Mammogram — left CC. 42-year-old patient.
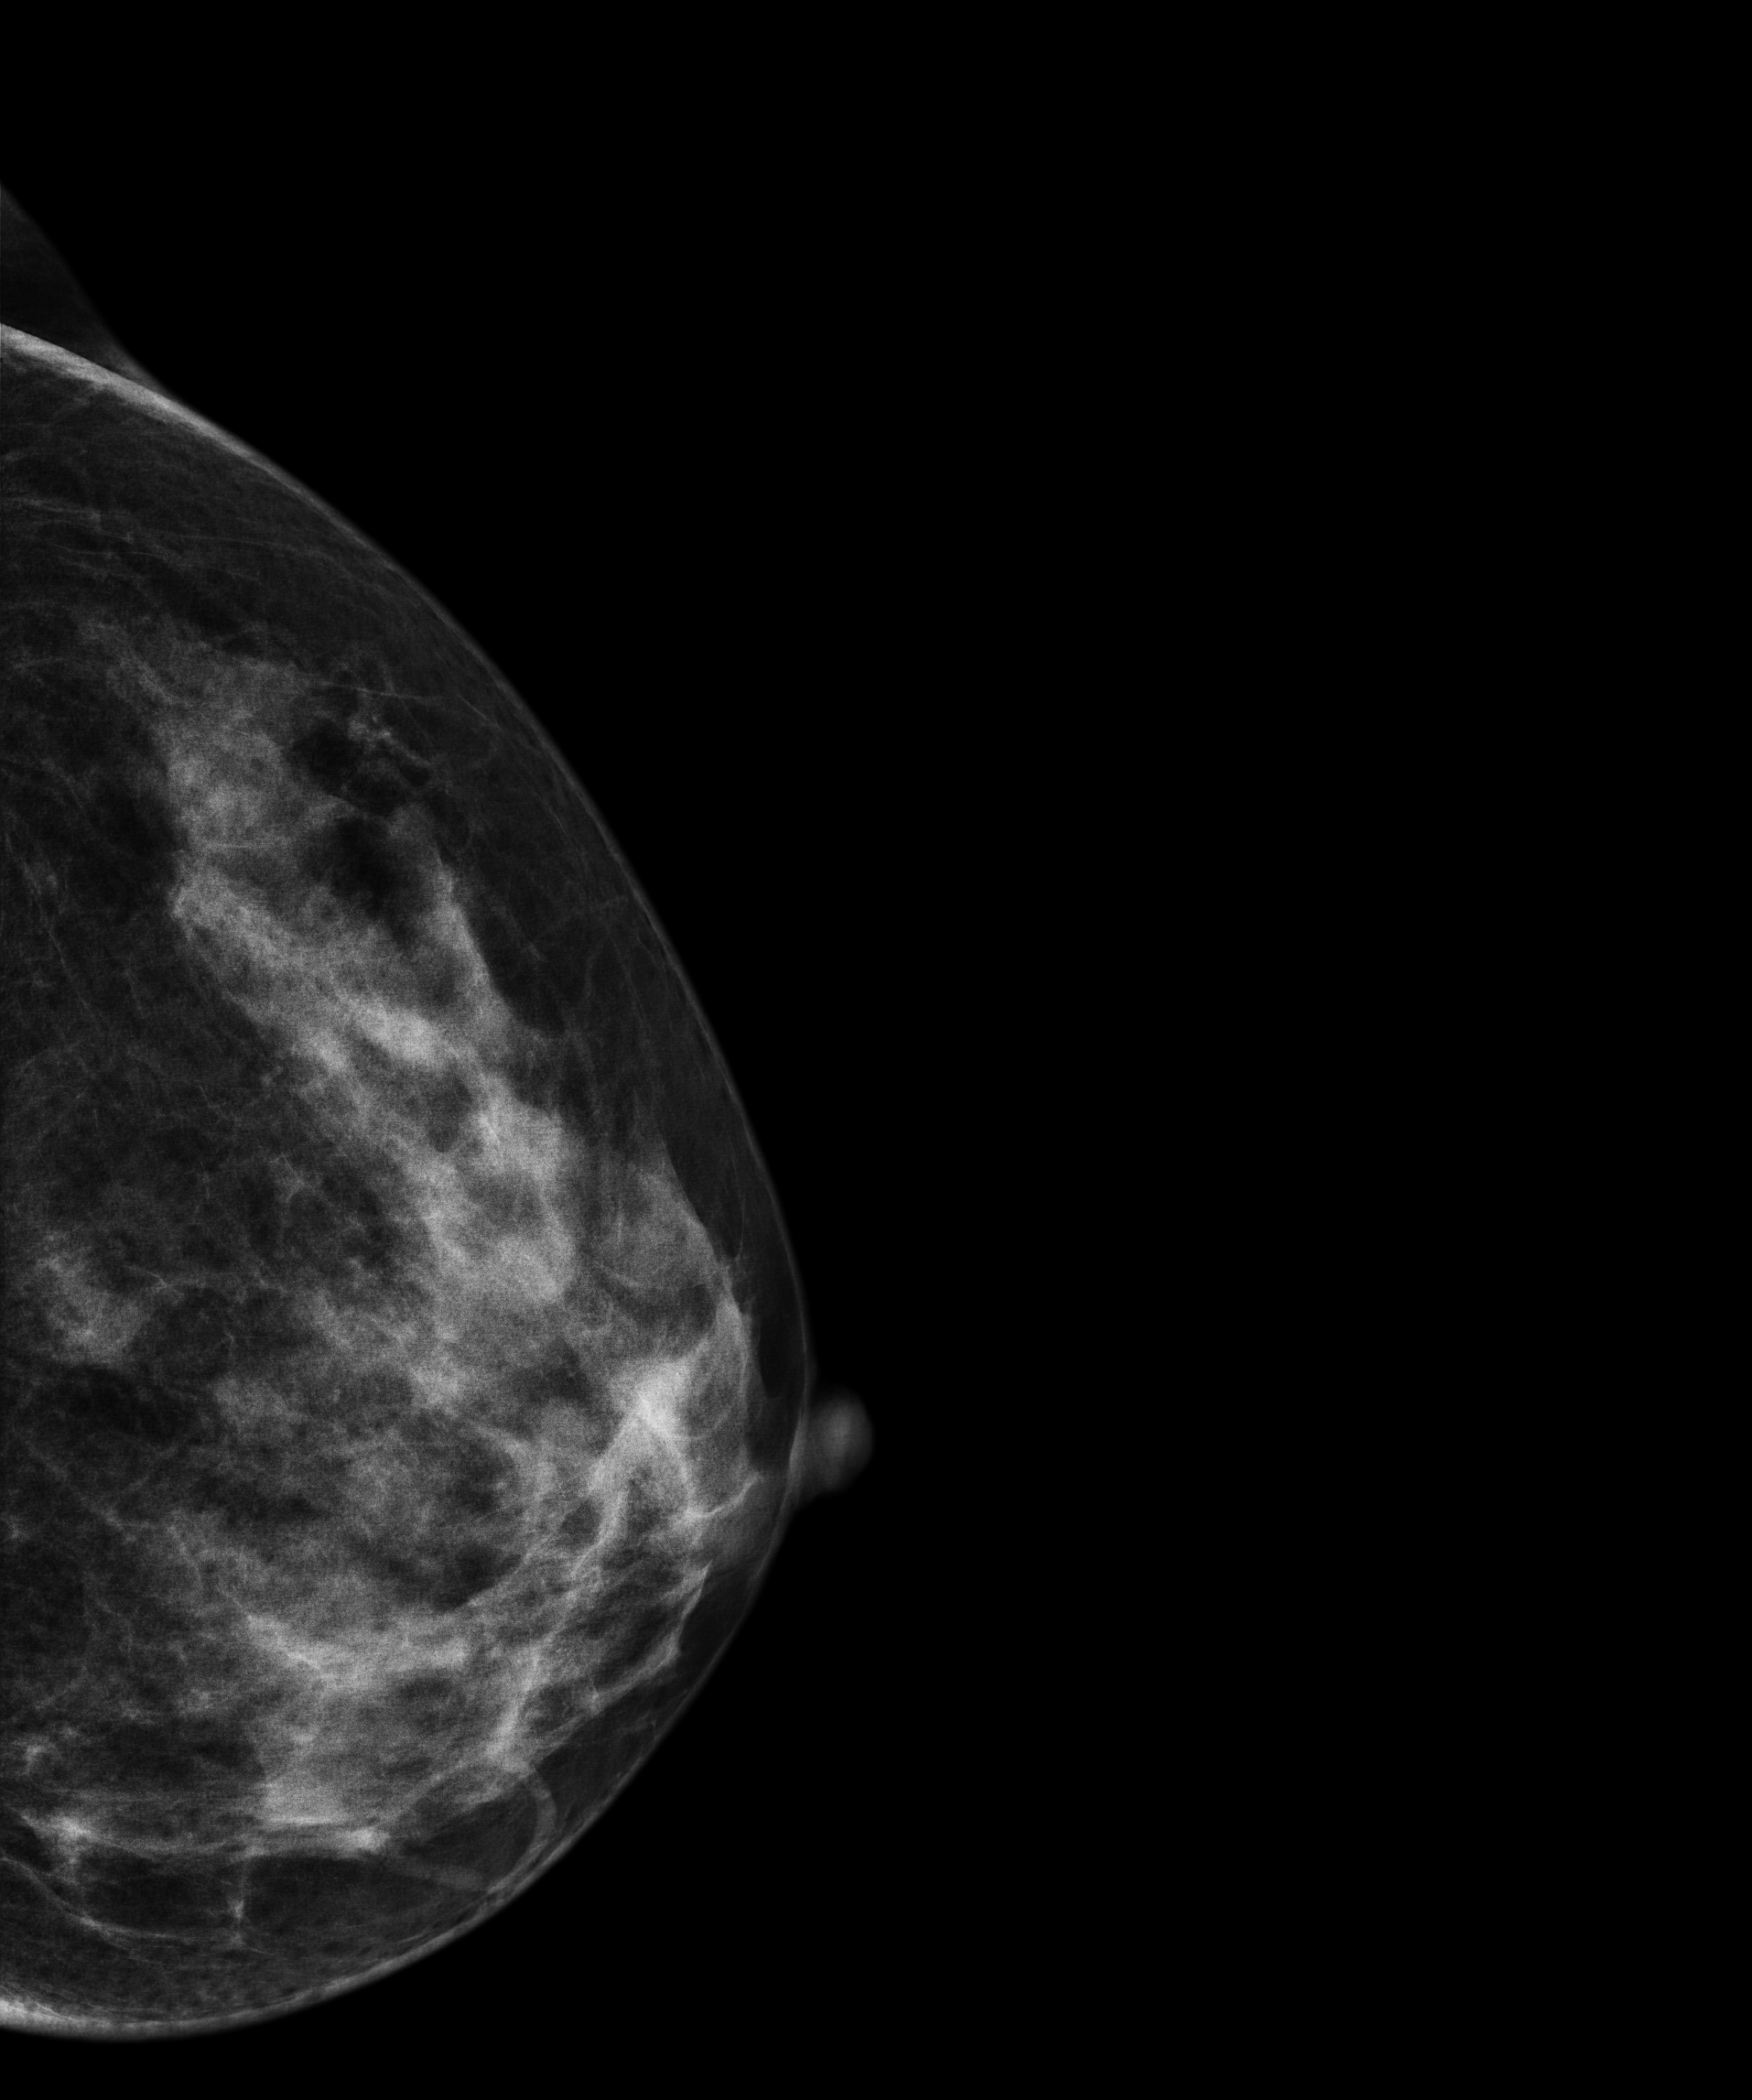
Contralateral breast — no documented abnormality on this side.